Digital mammography. Left breast, medio-lateral oblique projection. 36-year-old patient.
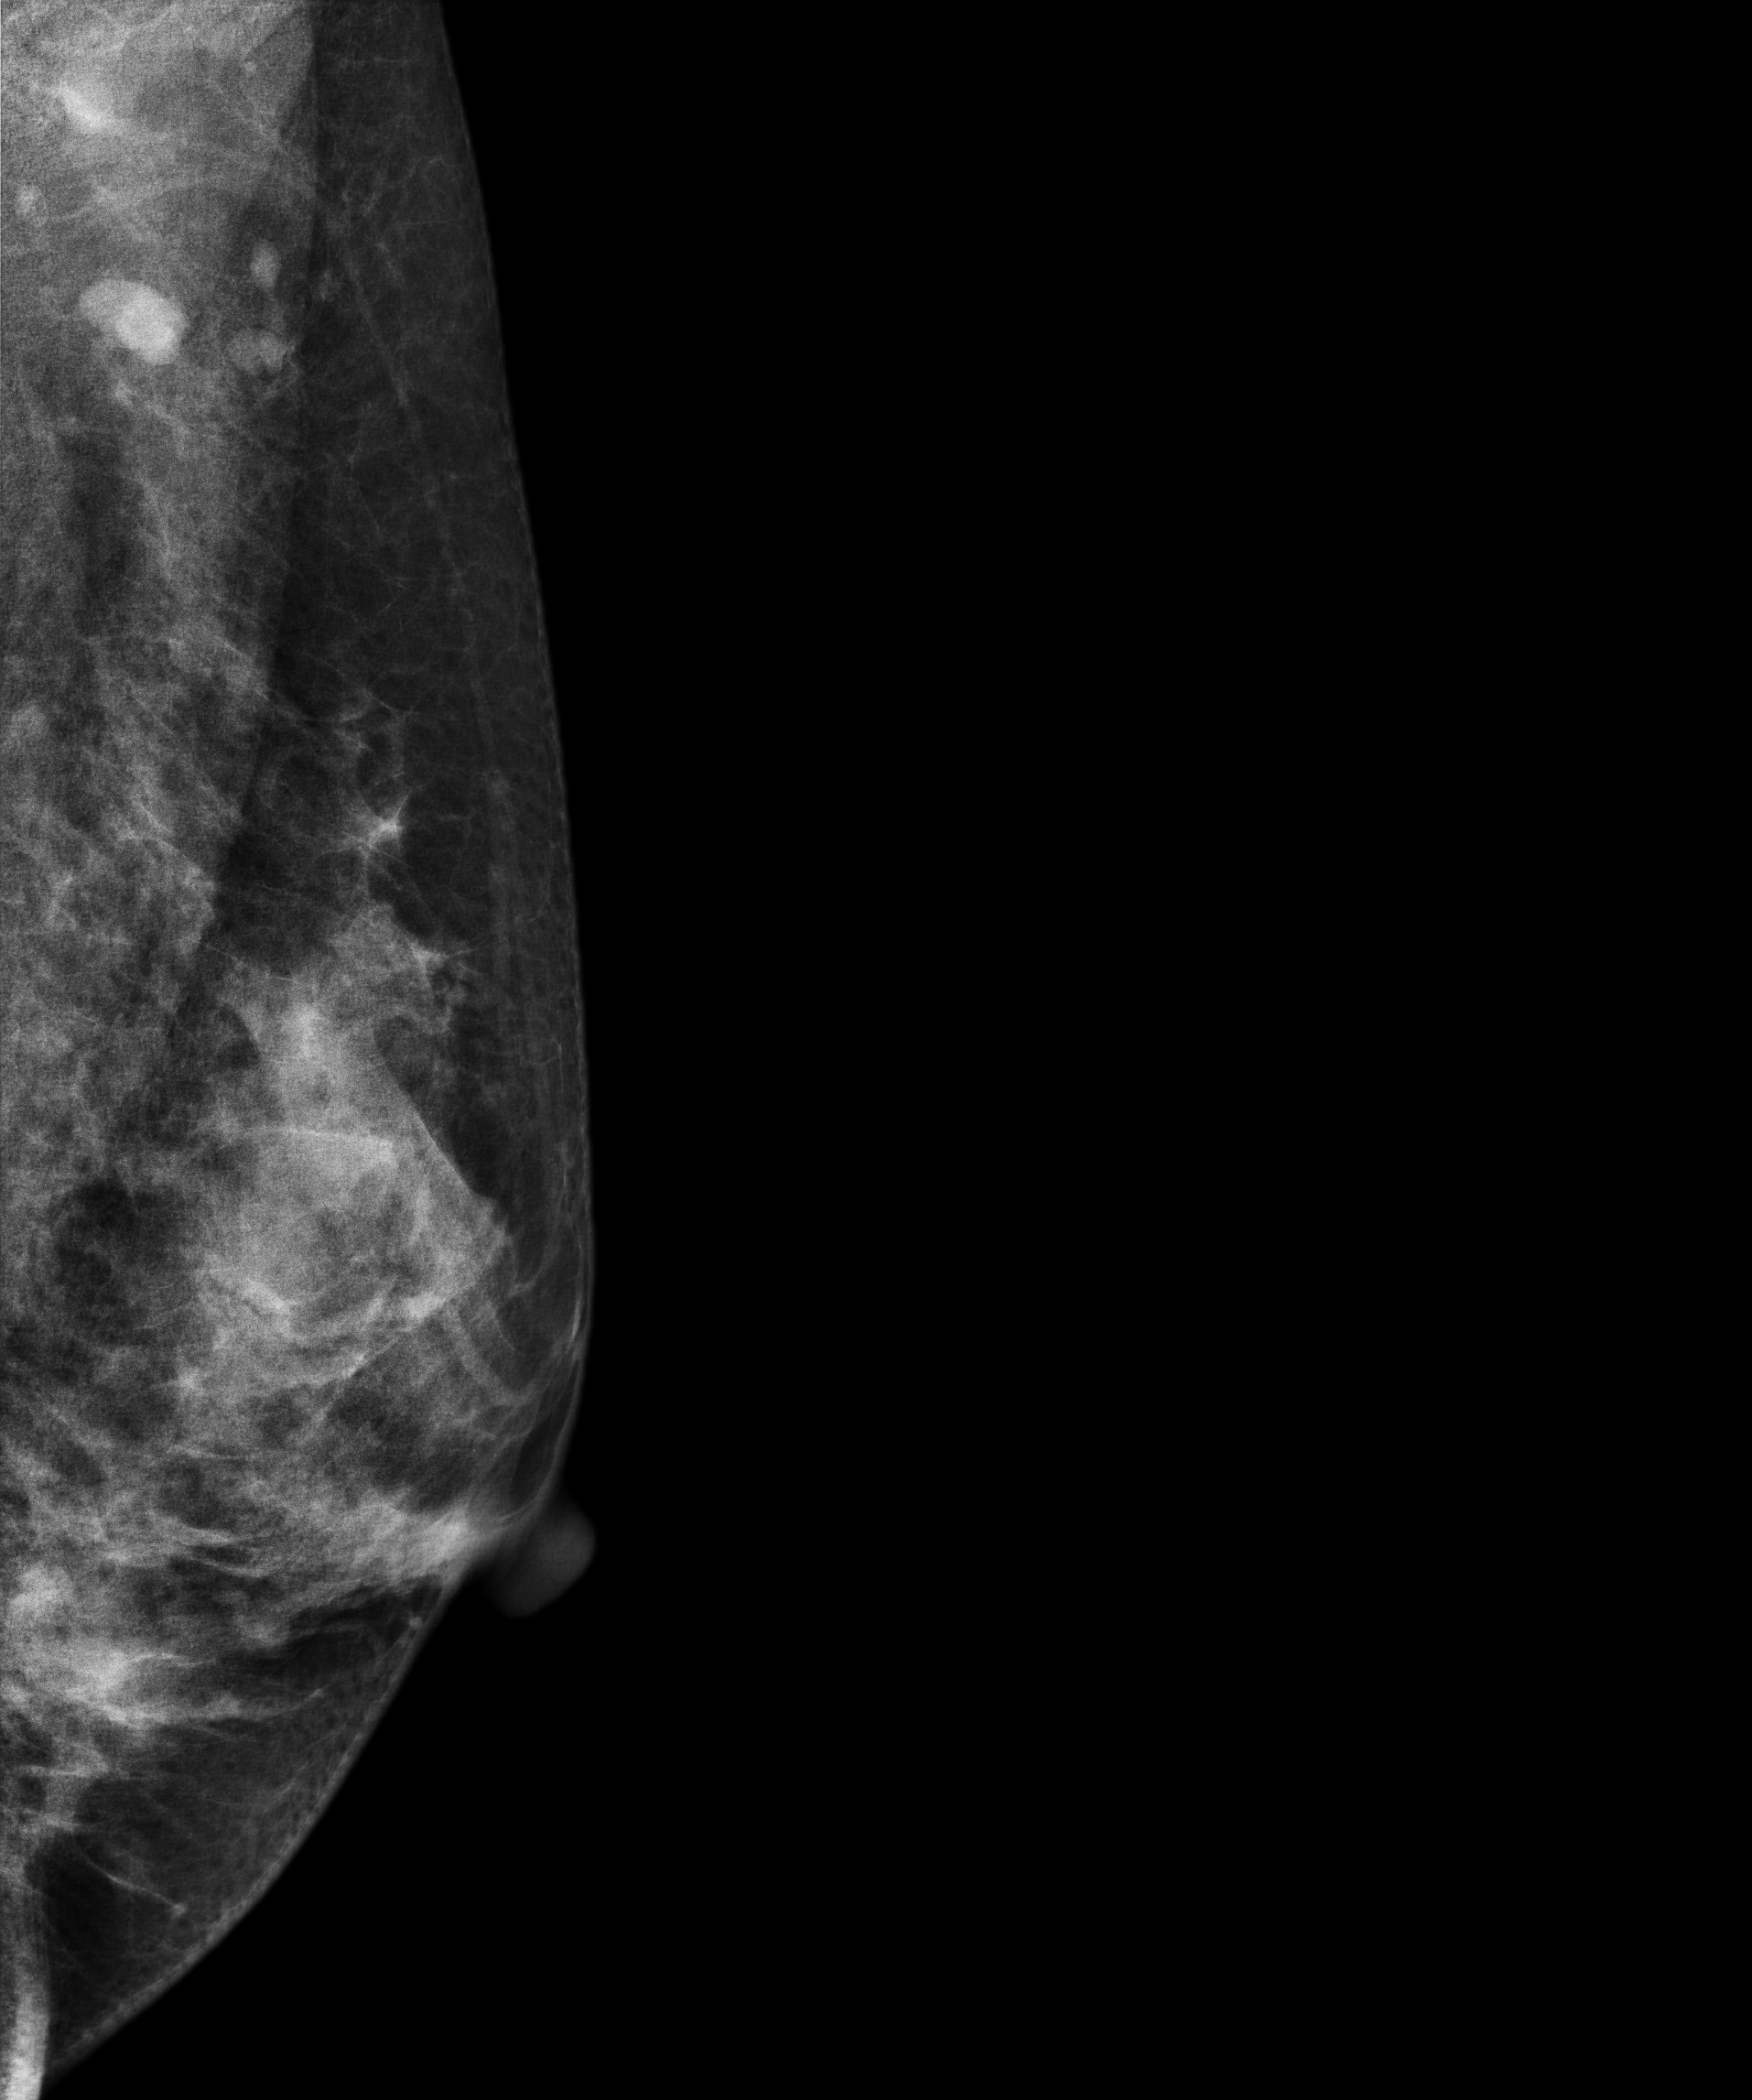
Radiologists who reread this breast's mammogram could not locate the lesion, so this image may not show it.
This breast has a mass, biopsy-proven benign.